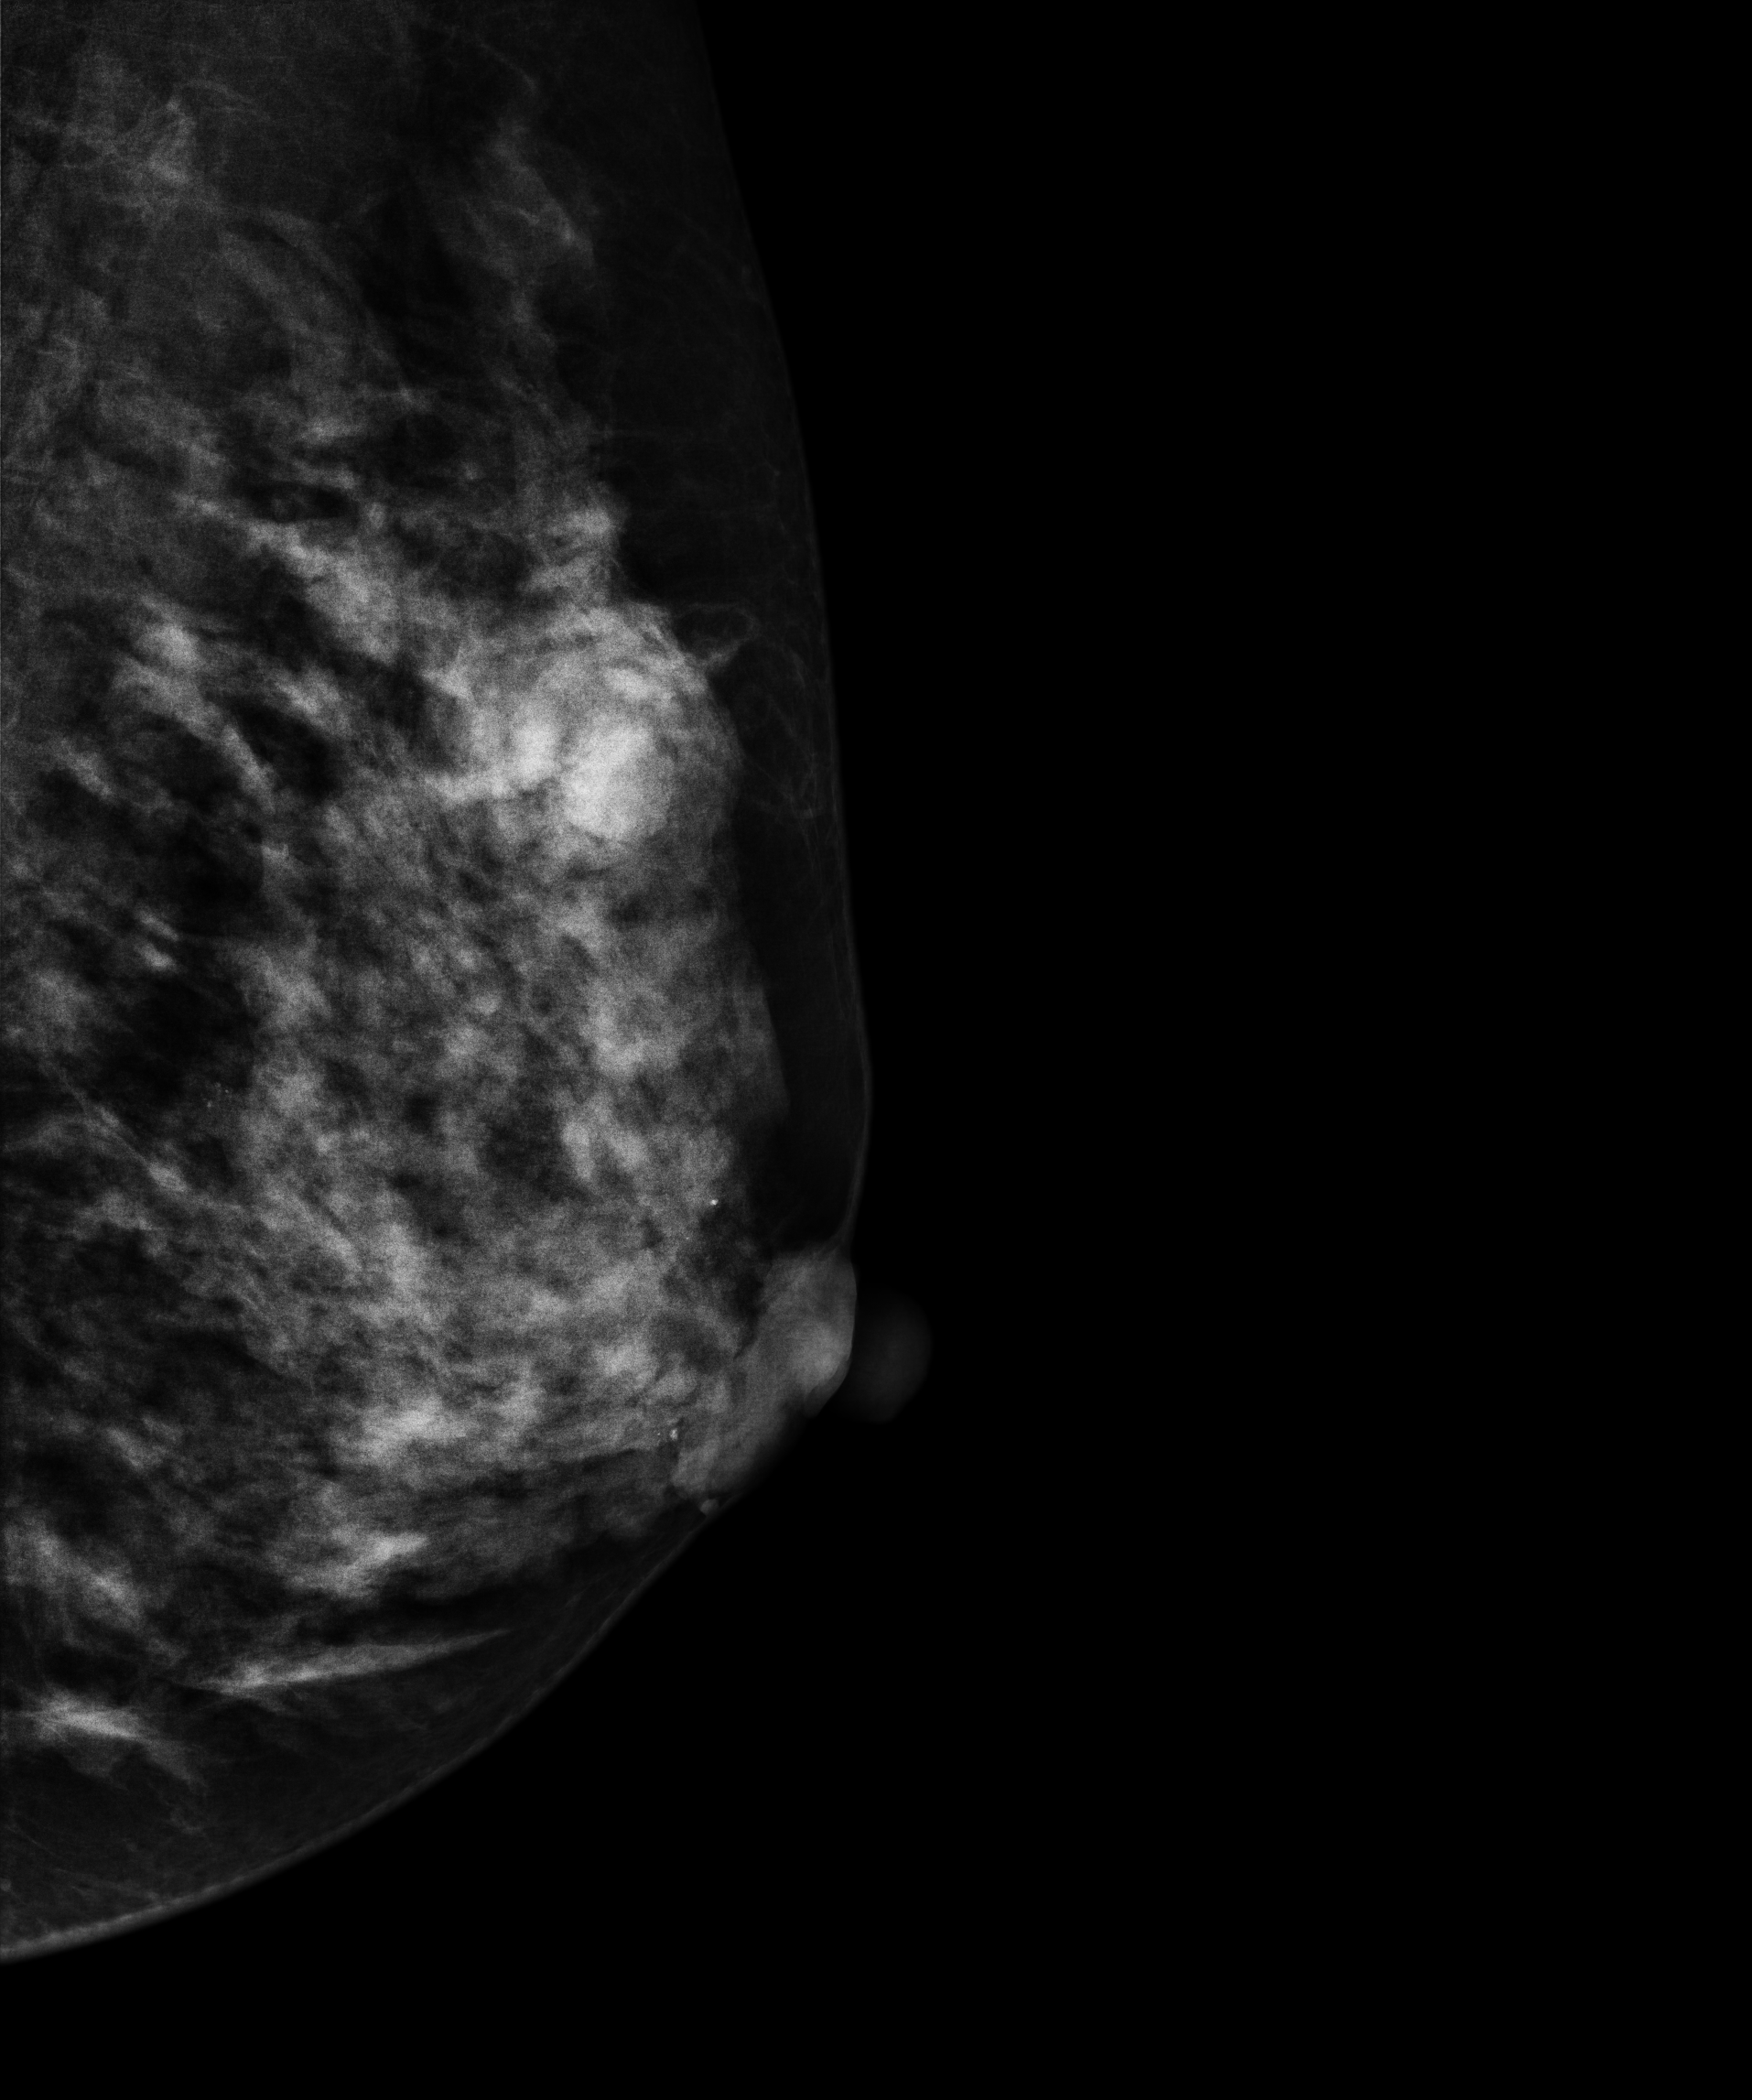
Mammogram, left breast, MLO view. Patient age 35.
This breast has a mass, biopsy-confirmed benign.